Mammogram, right breast, CC view. 44 y/o patient.
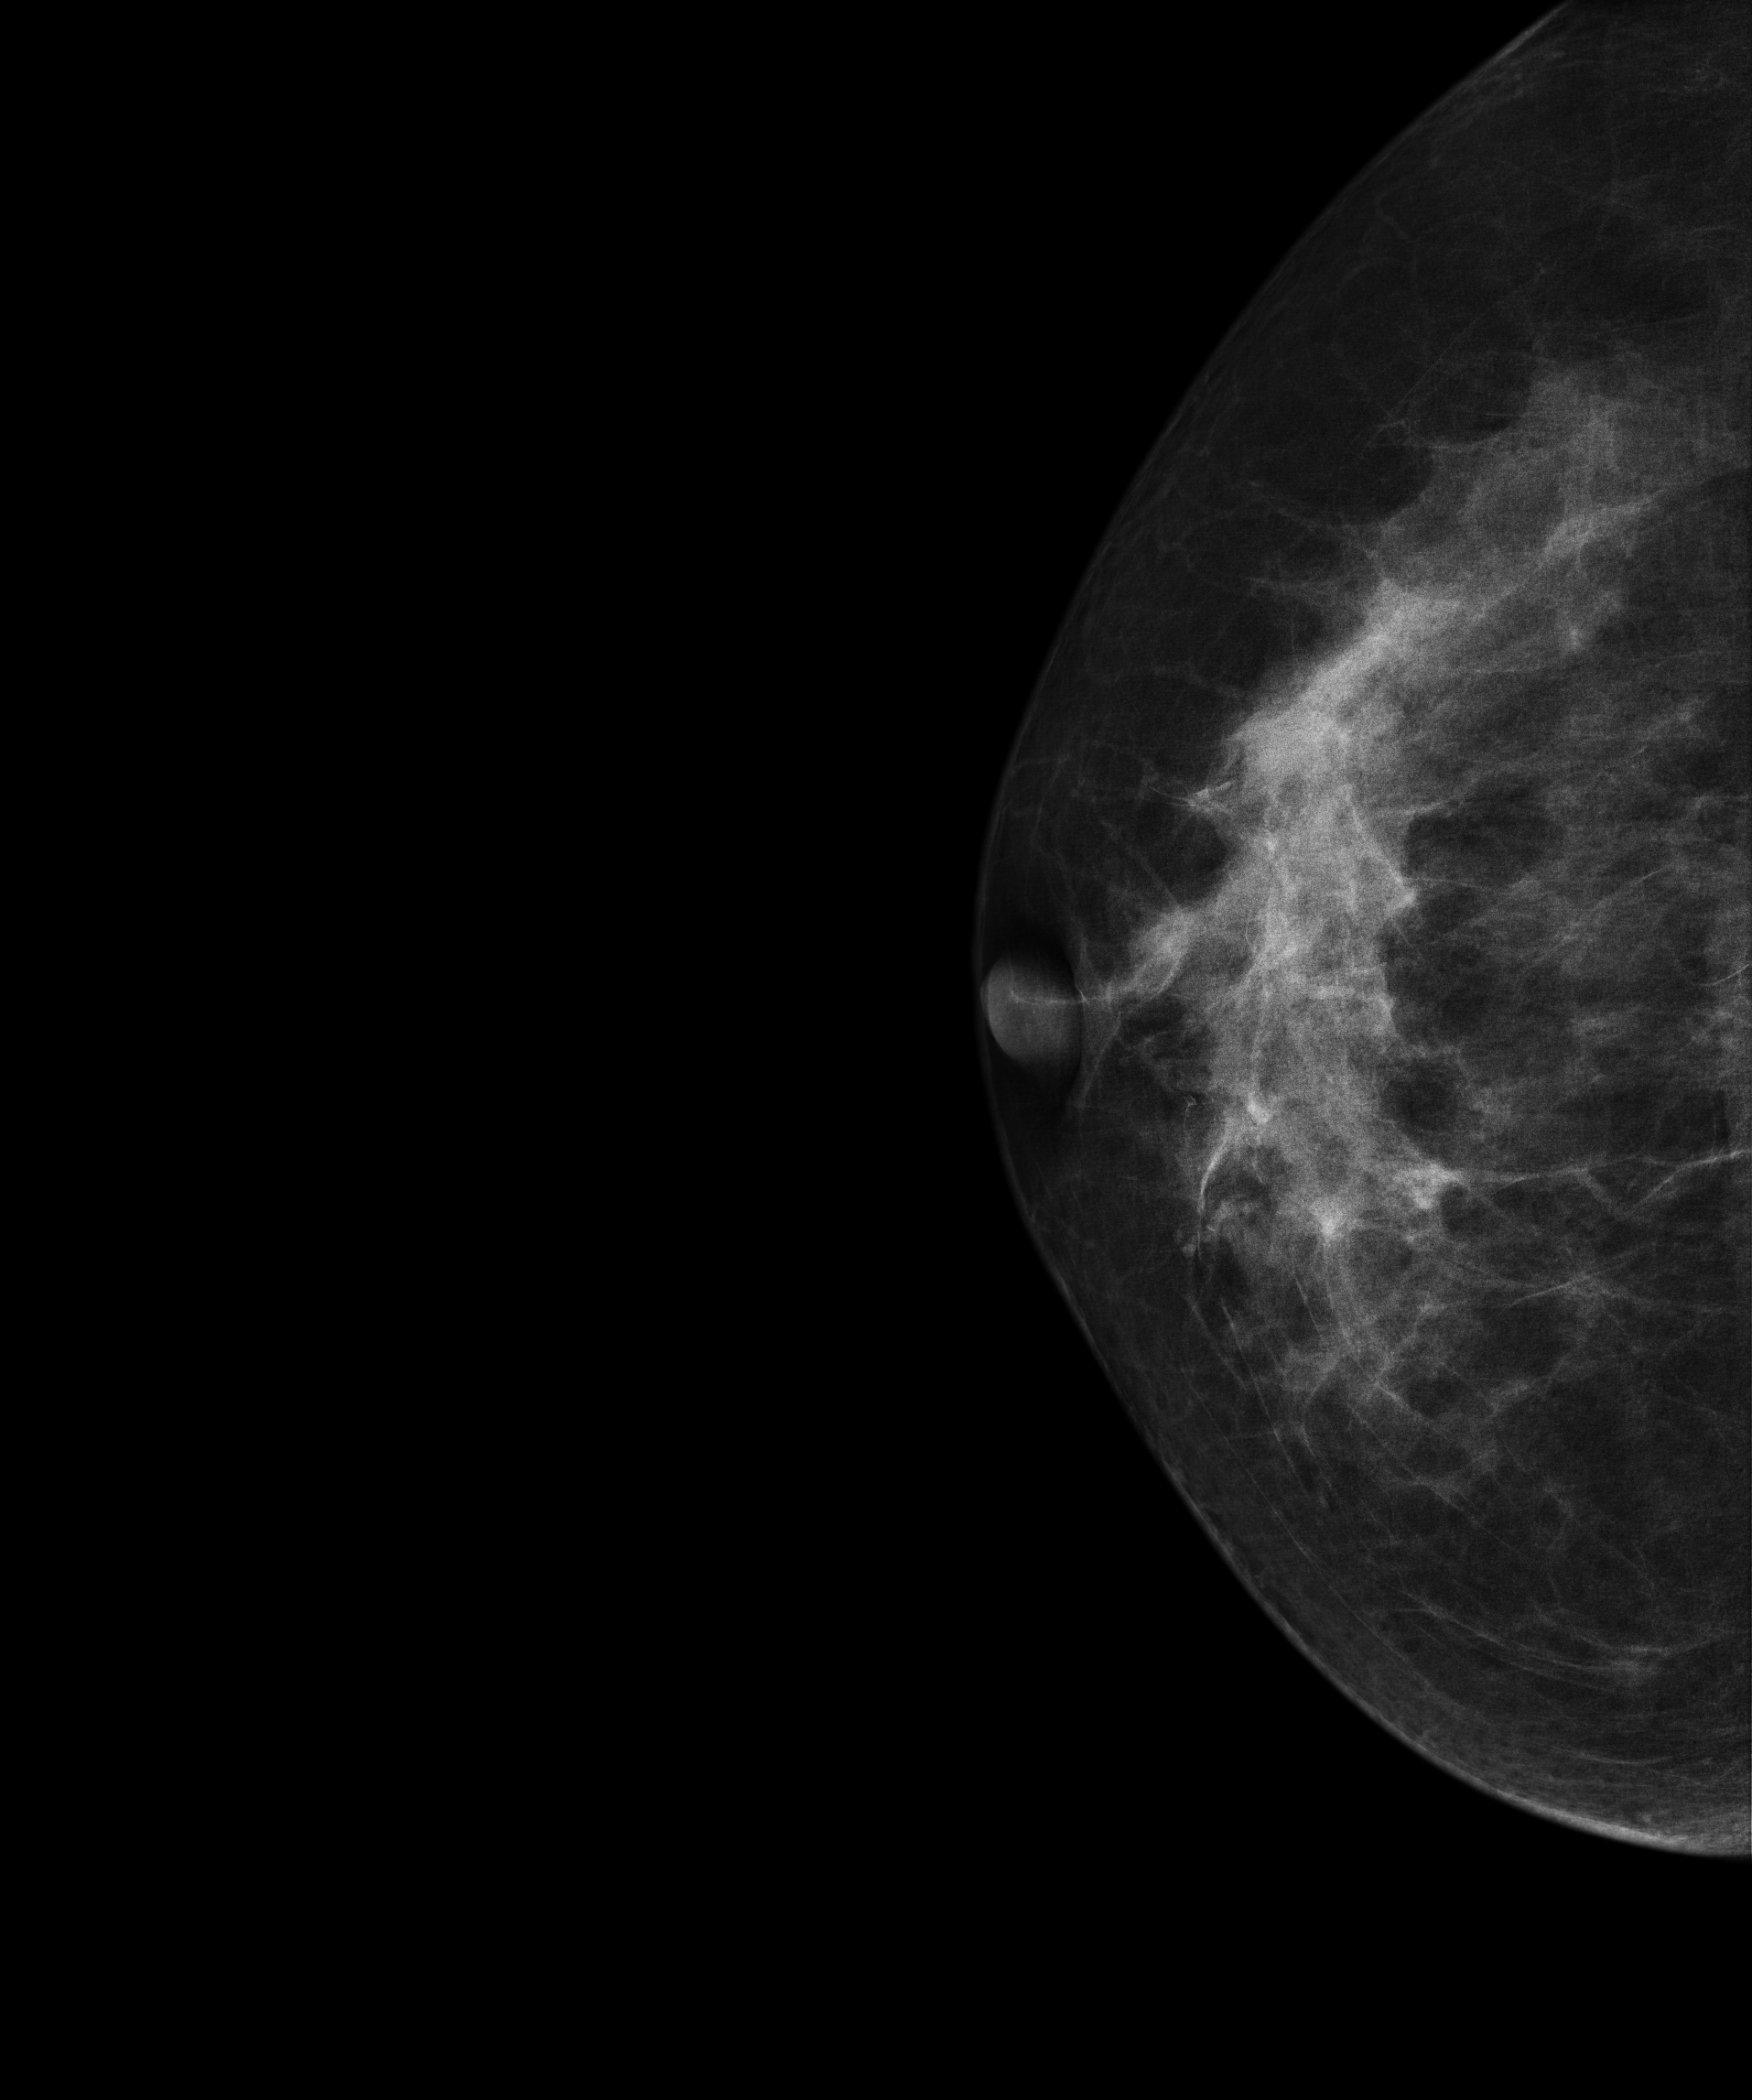
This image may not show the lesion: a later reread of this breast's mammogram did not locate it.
This breast has a mass, biopsy-confirmed benign.